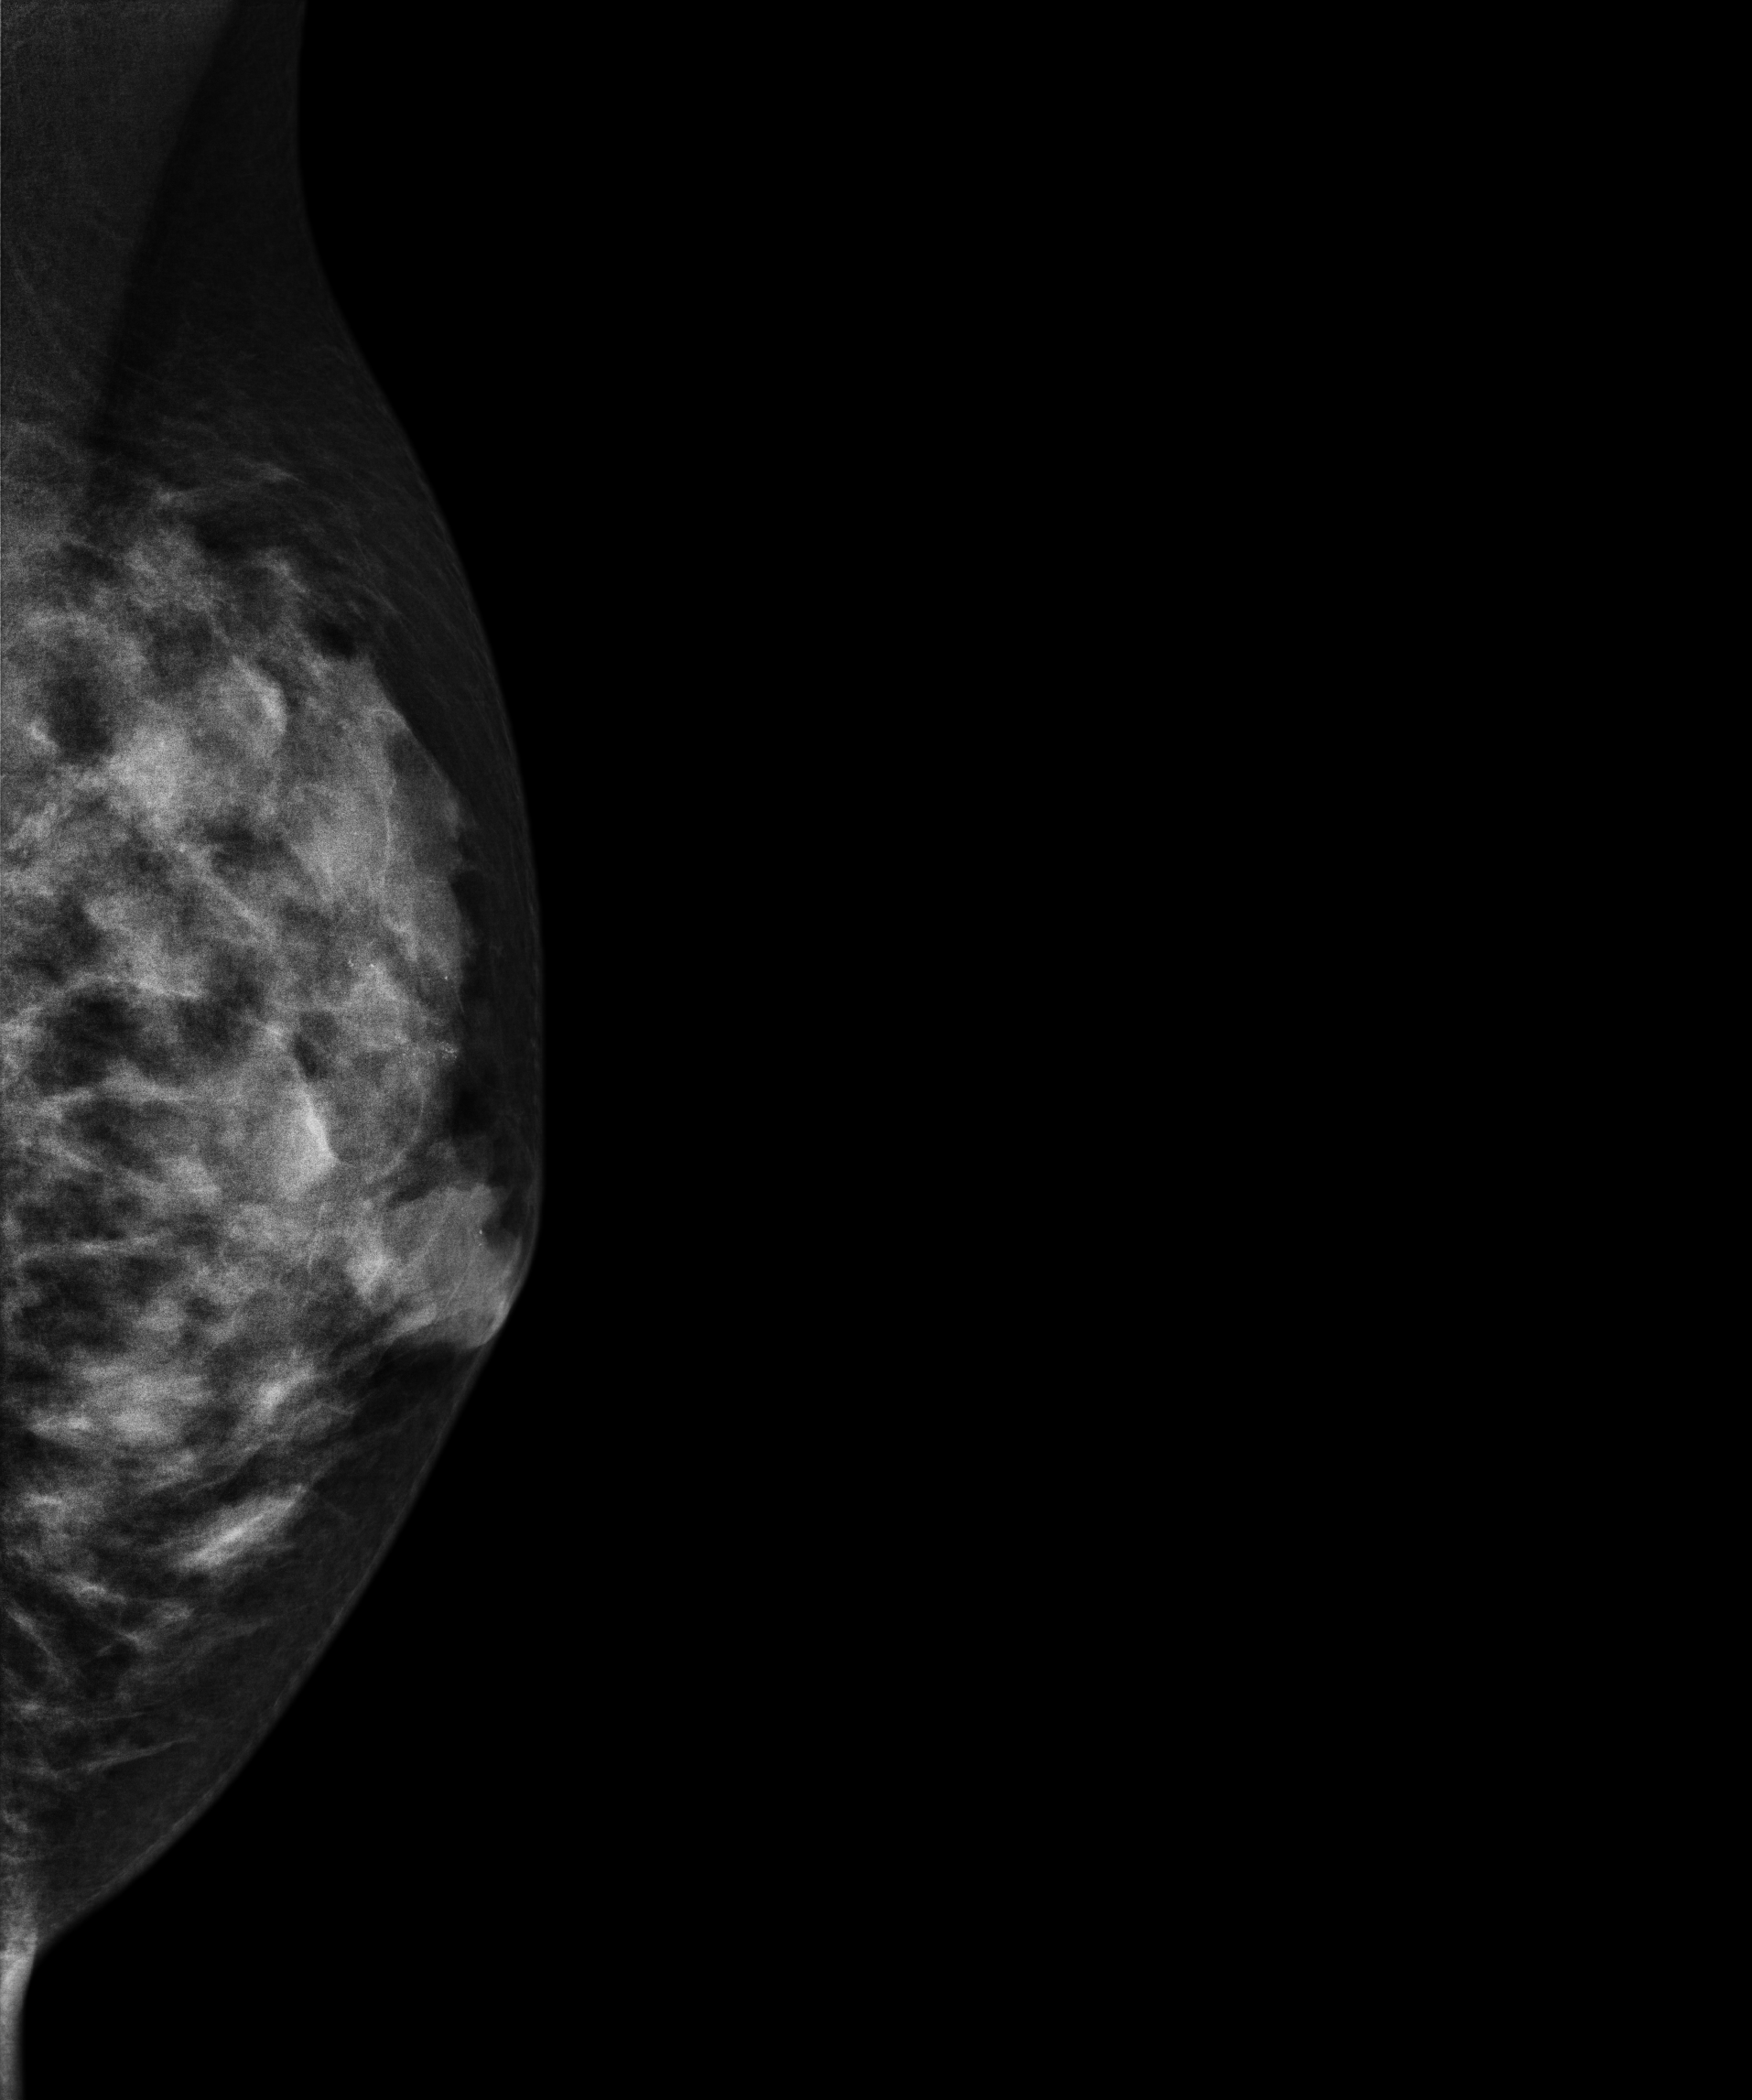
Mammogram — left medio-lateral oblique. 21 y/o patient.
This breast has a mass and calcifications, biopsy-confirmed malignant. Molecular subtype: luminal B.